Left-breast mammogram, cranio-caudal. Patient age 68.
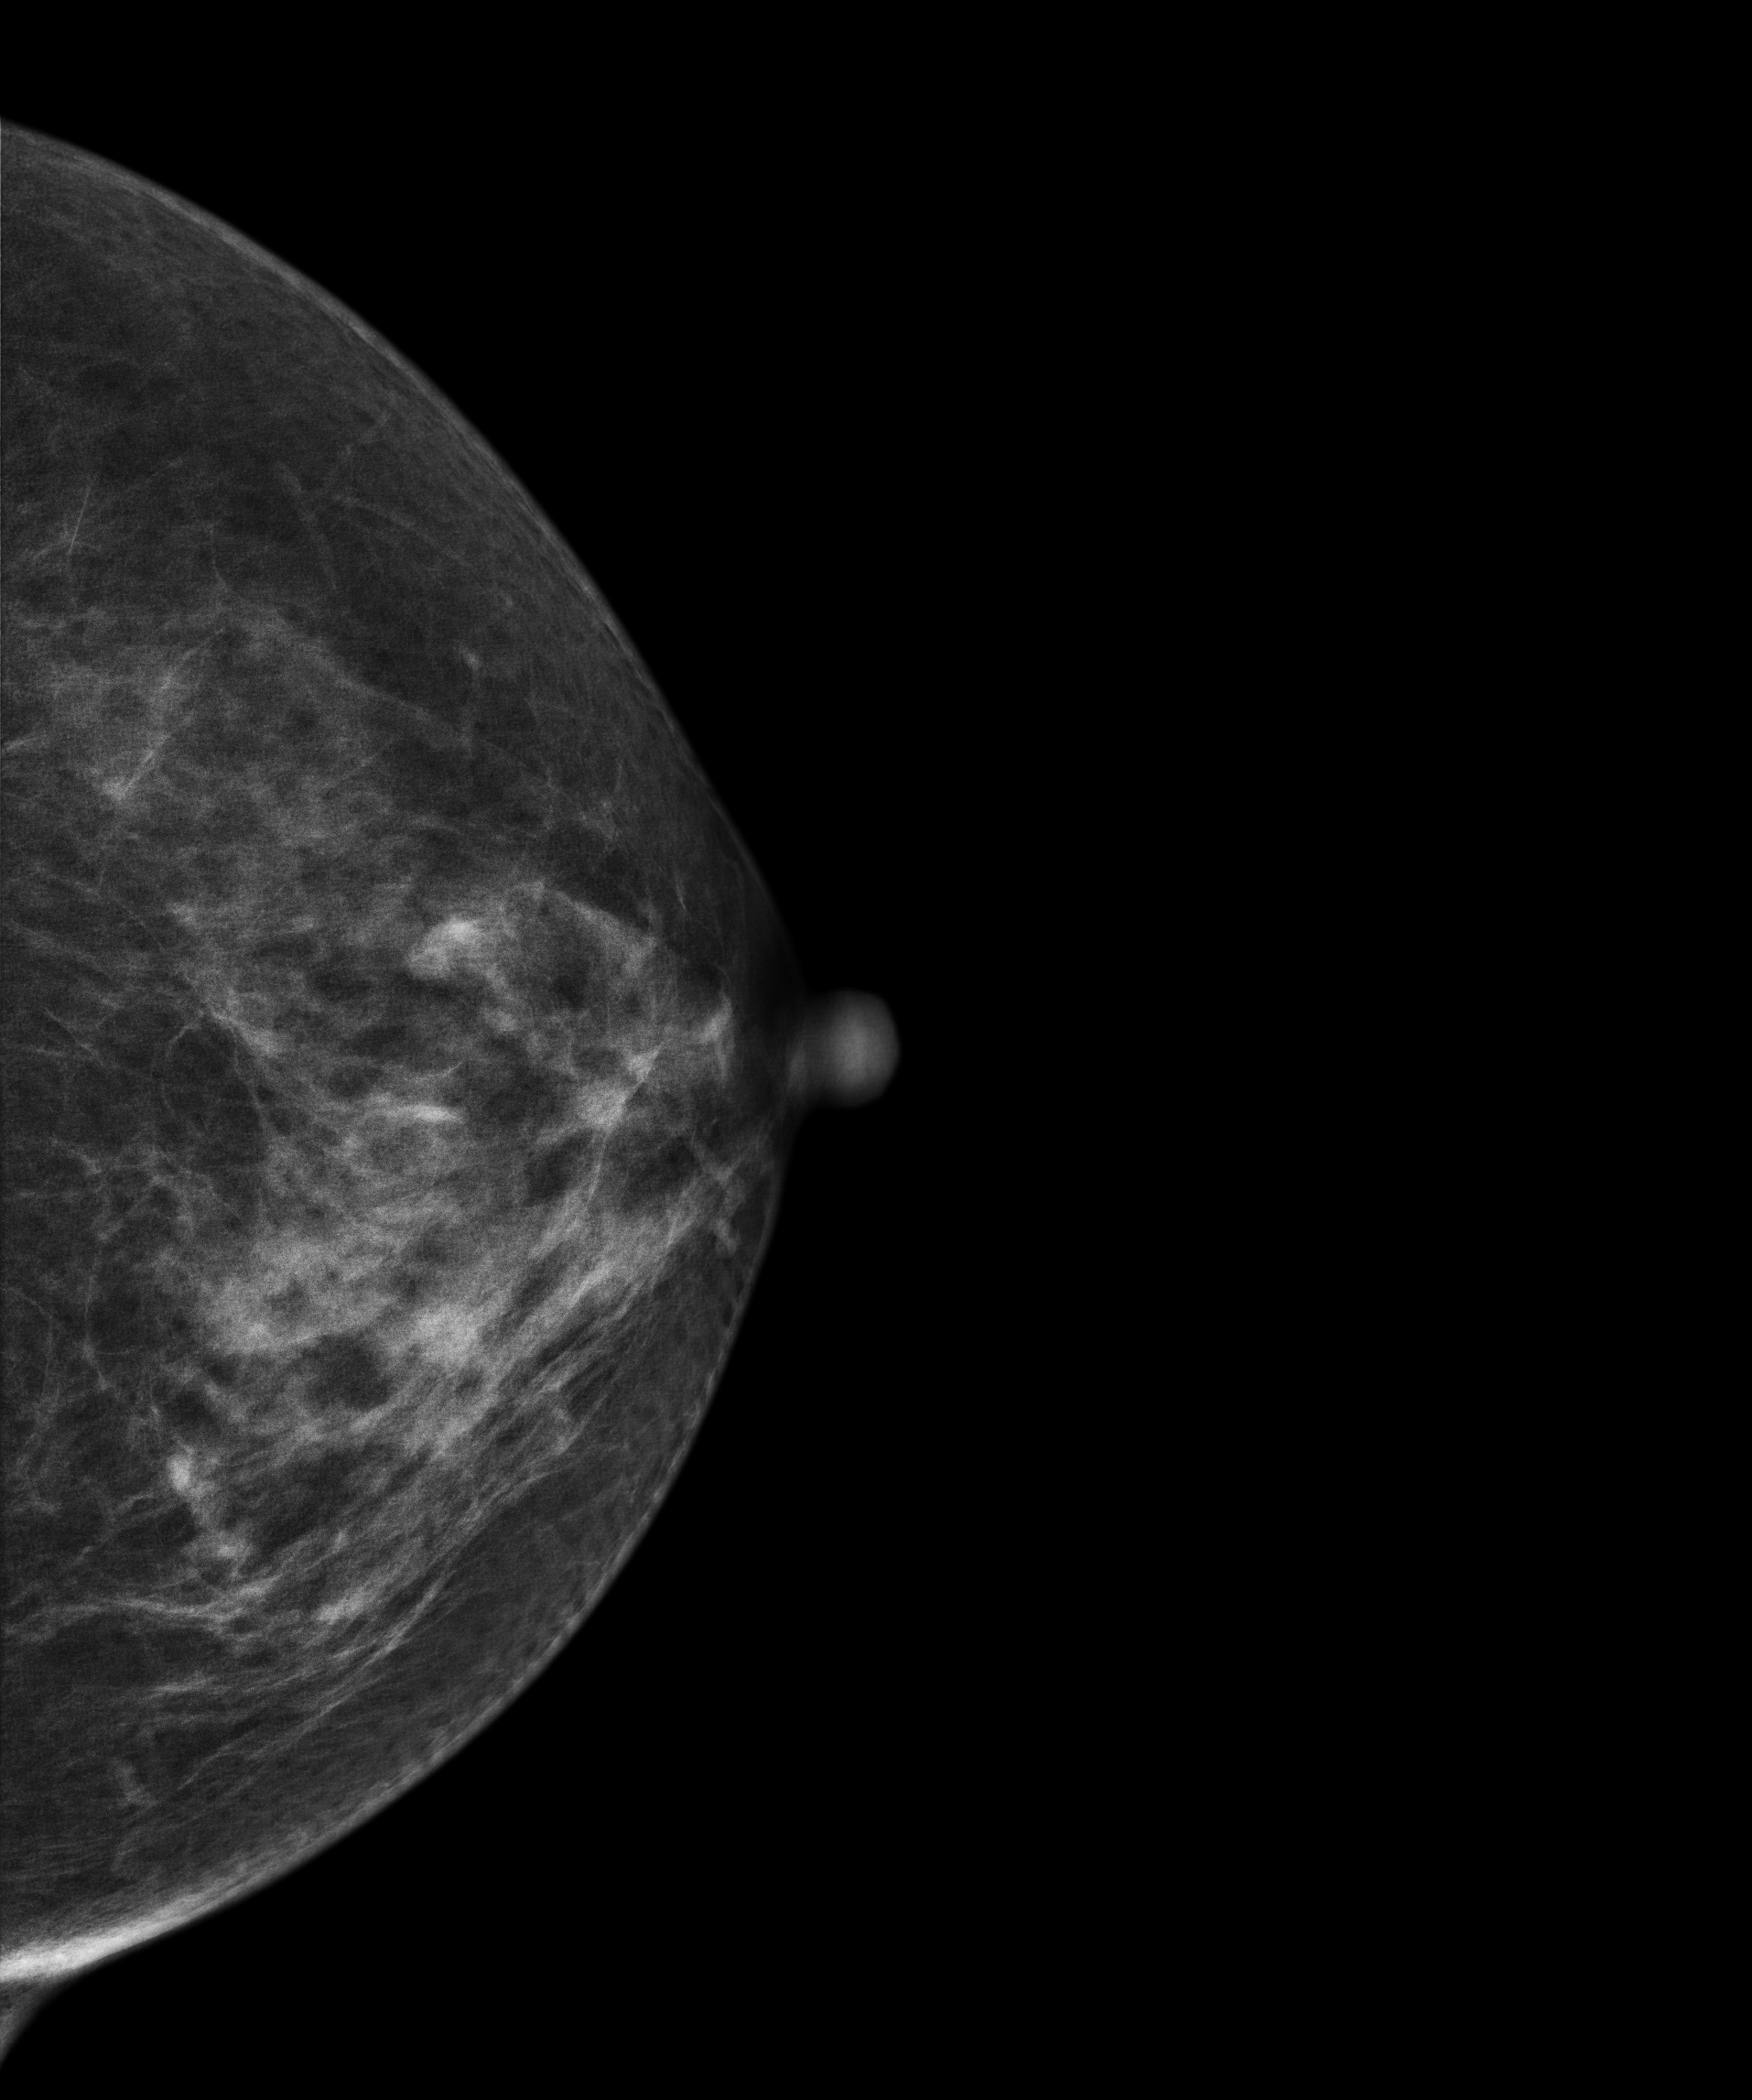
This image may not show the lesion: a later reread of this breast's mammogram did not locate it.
This breast has a mass, biopsy-confirmed benign.